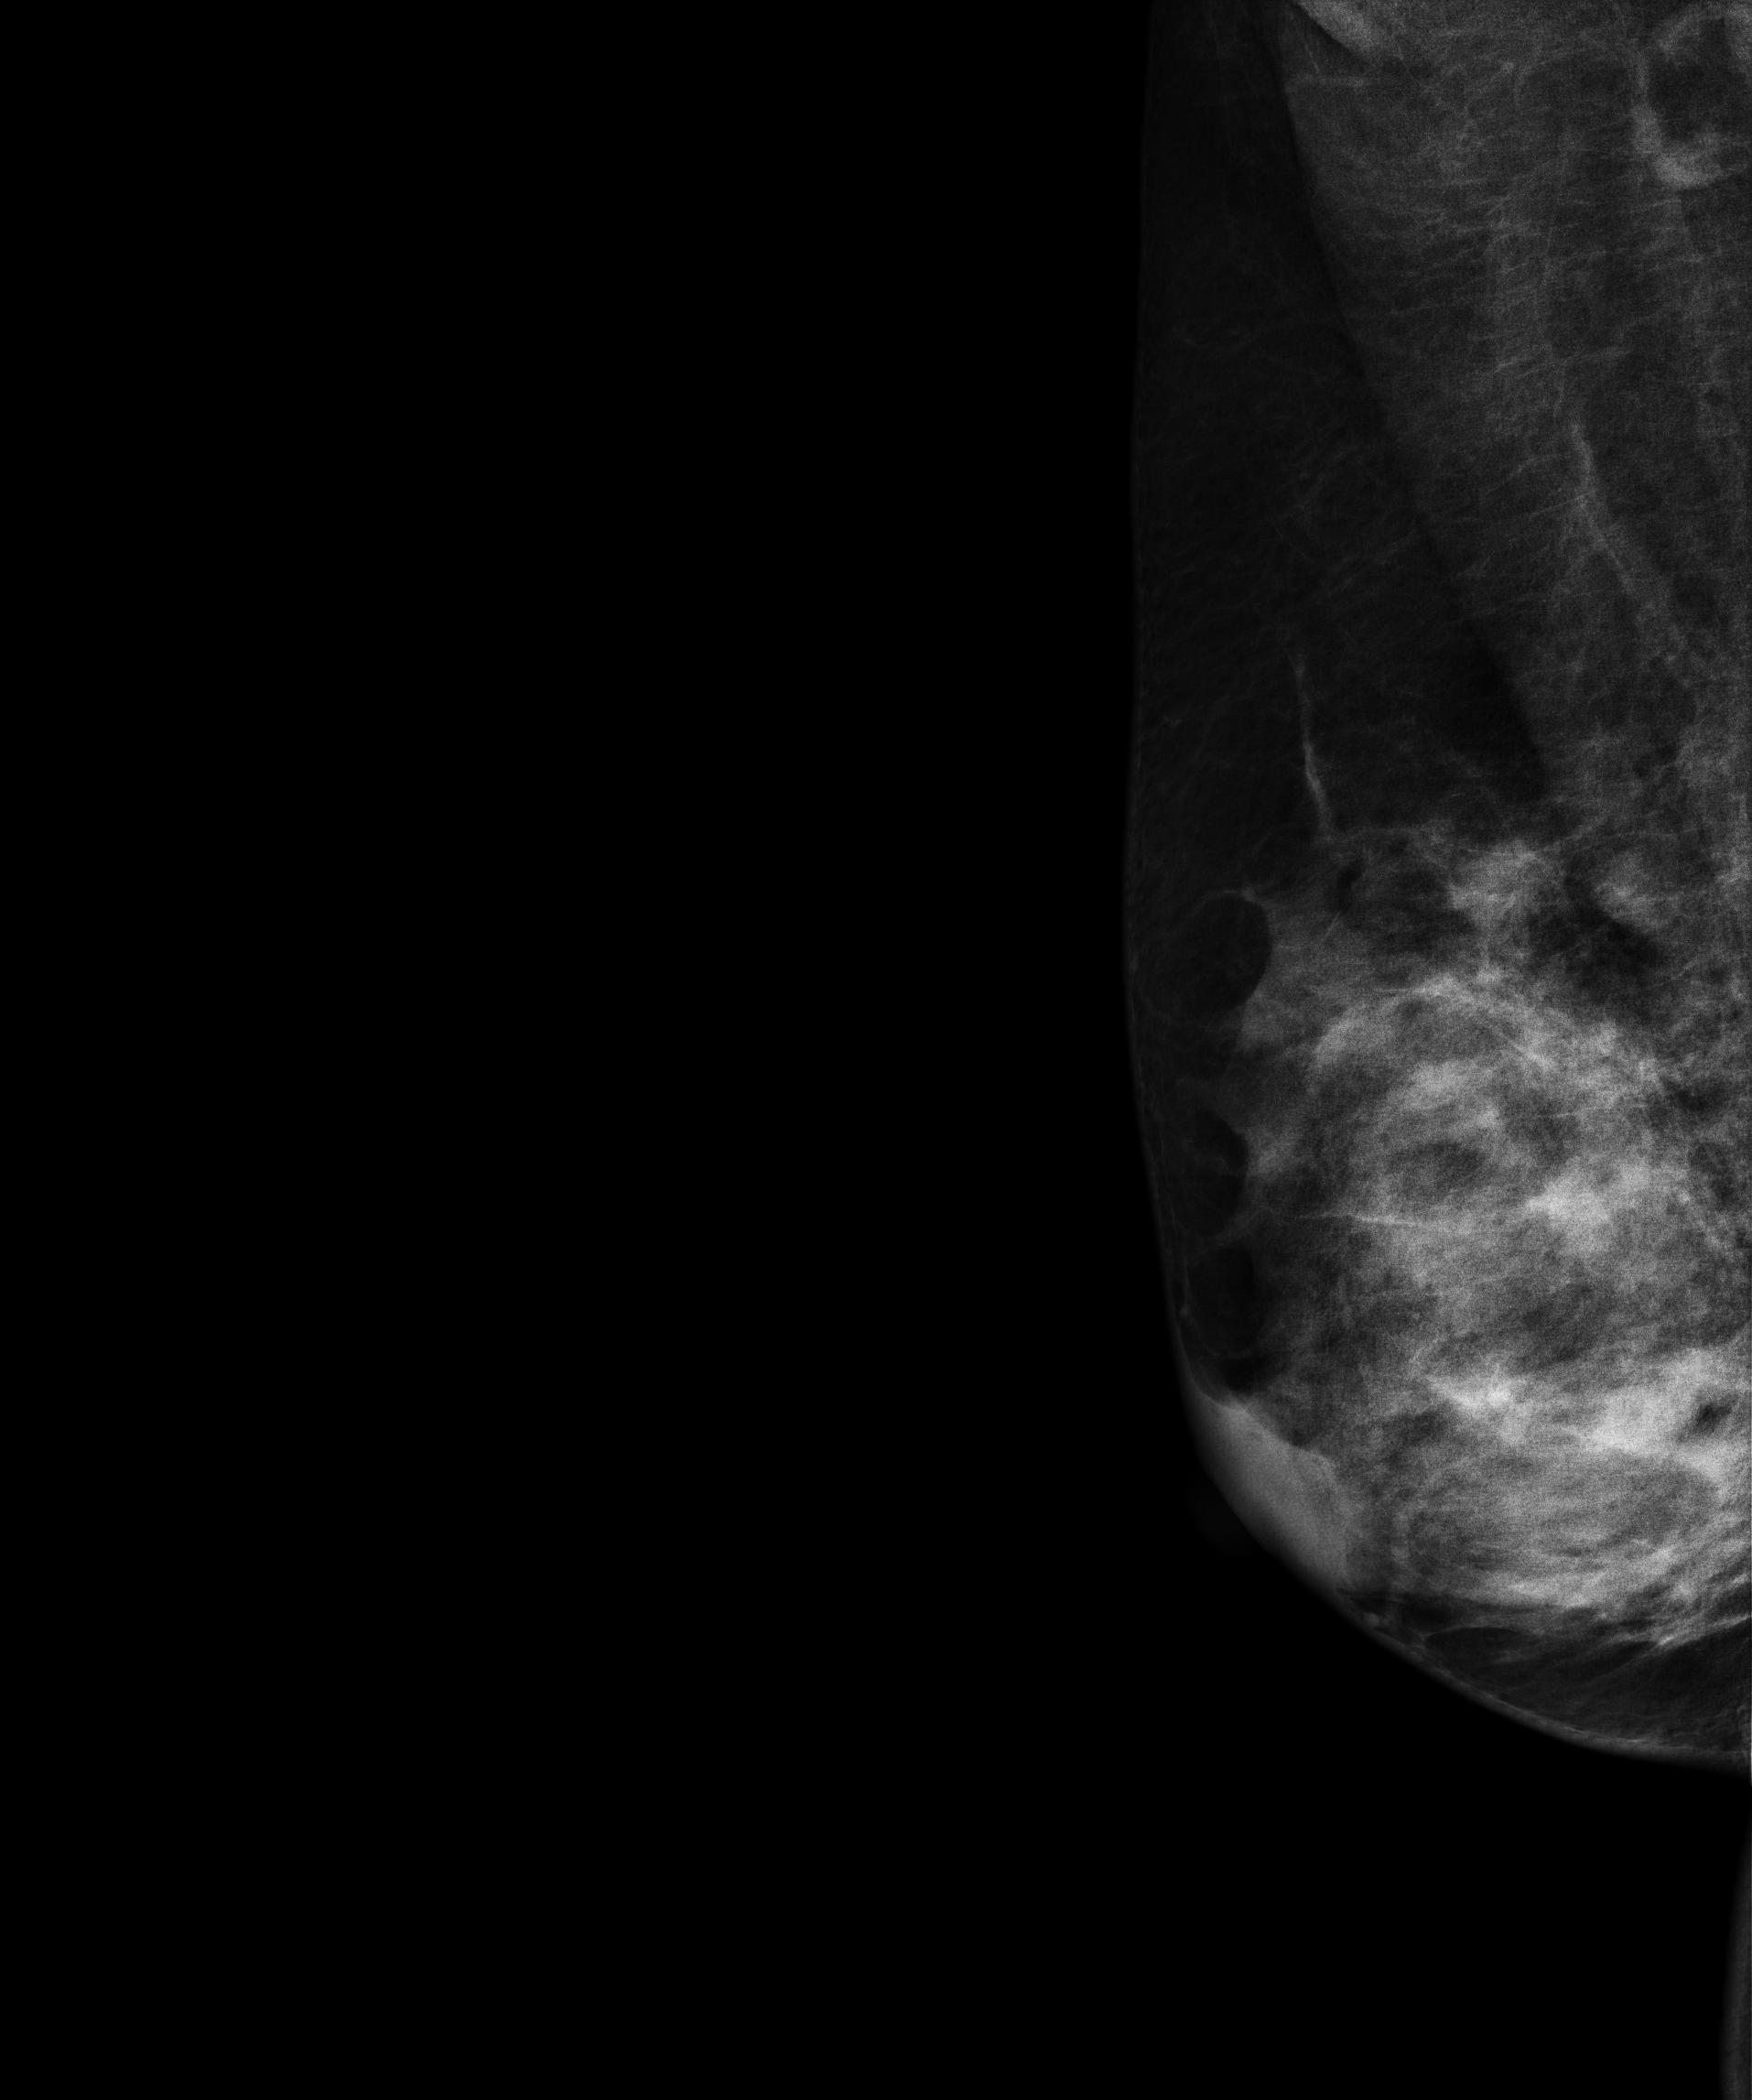
Digital mammography. Right breast, MLO projection. Patient age 39.
Contralateral breast — no documented abnormality on this side.